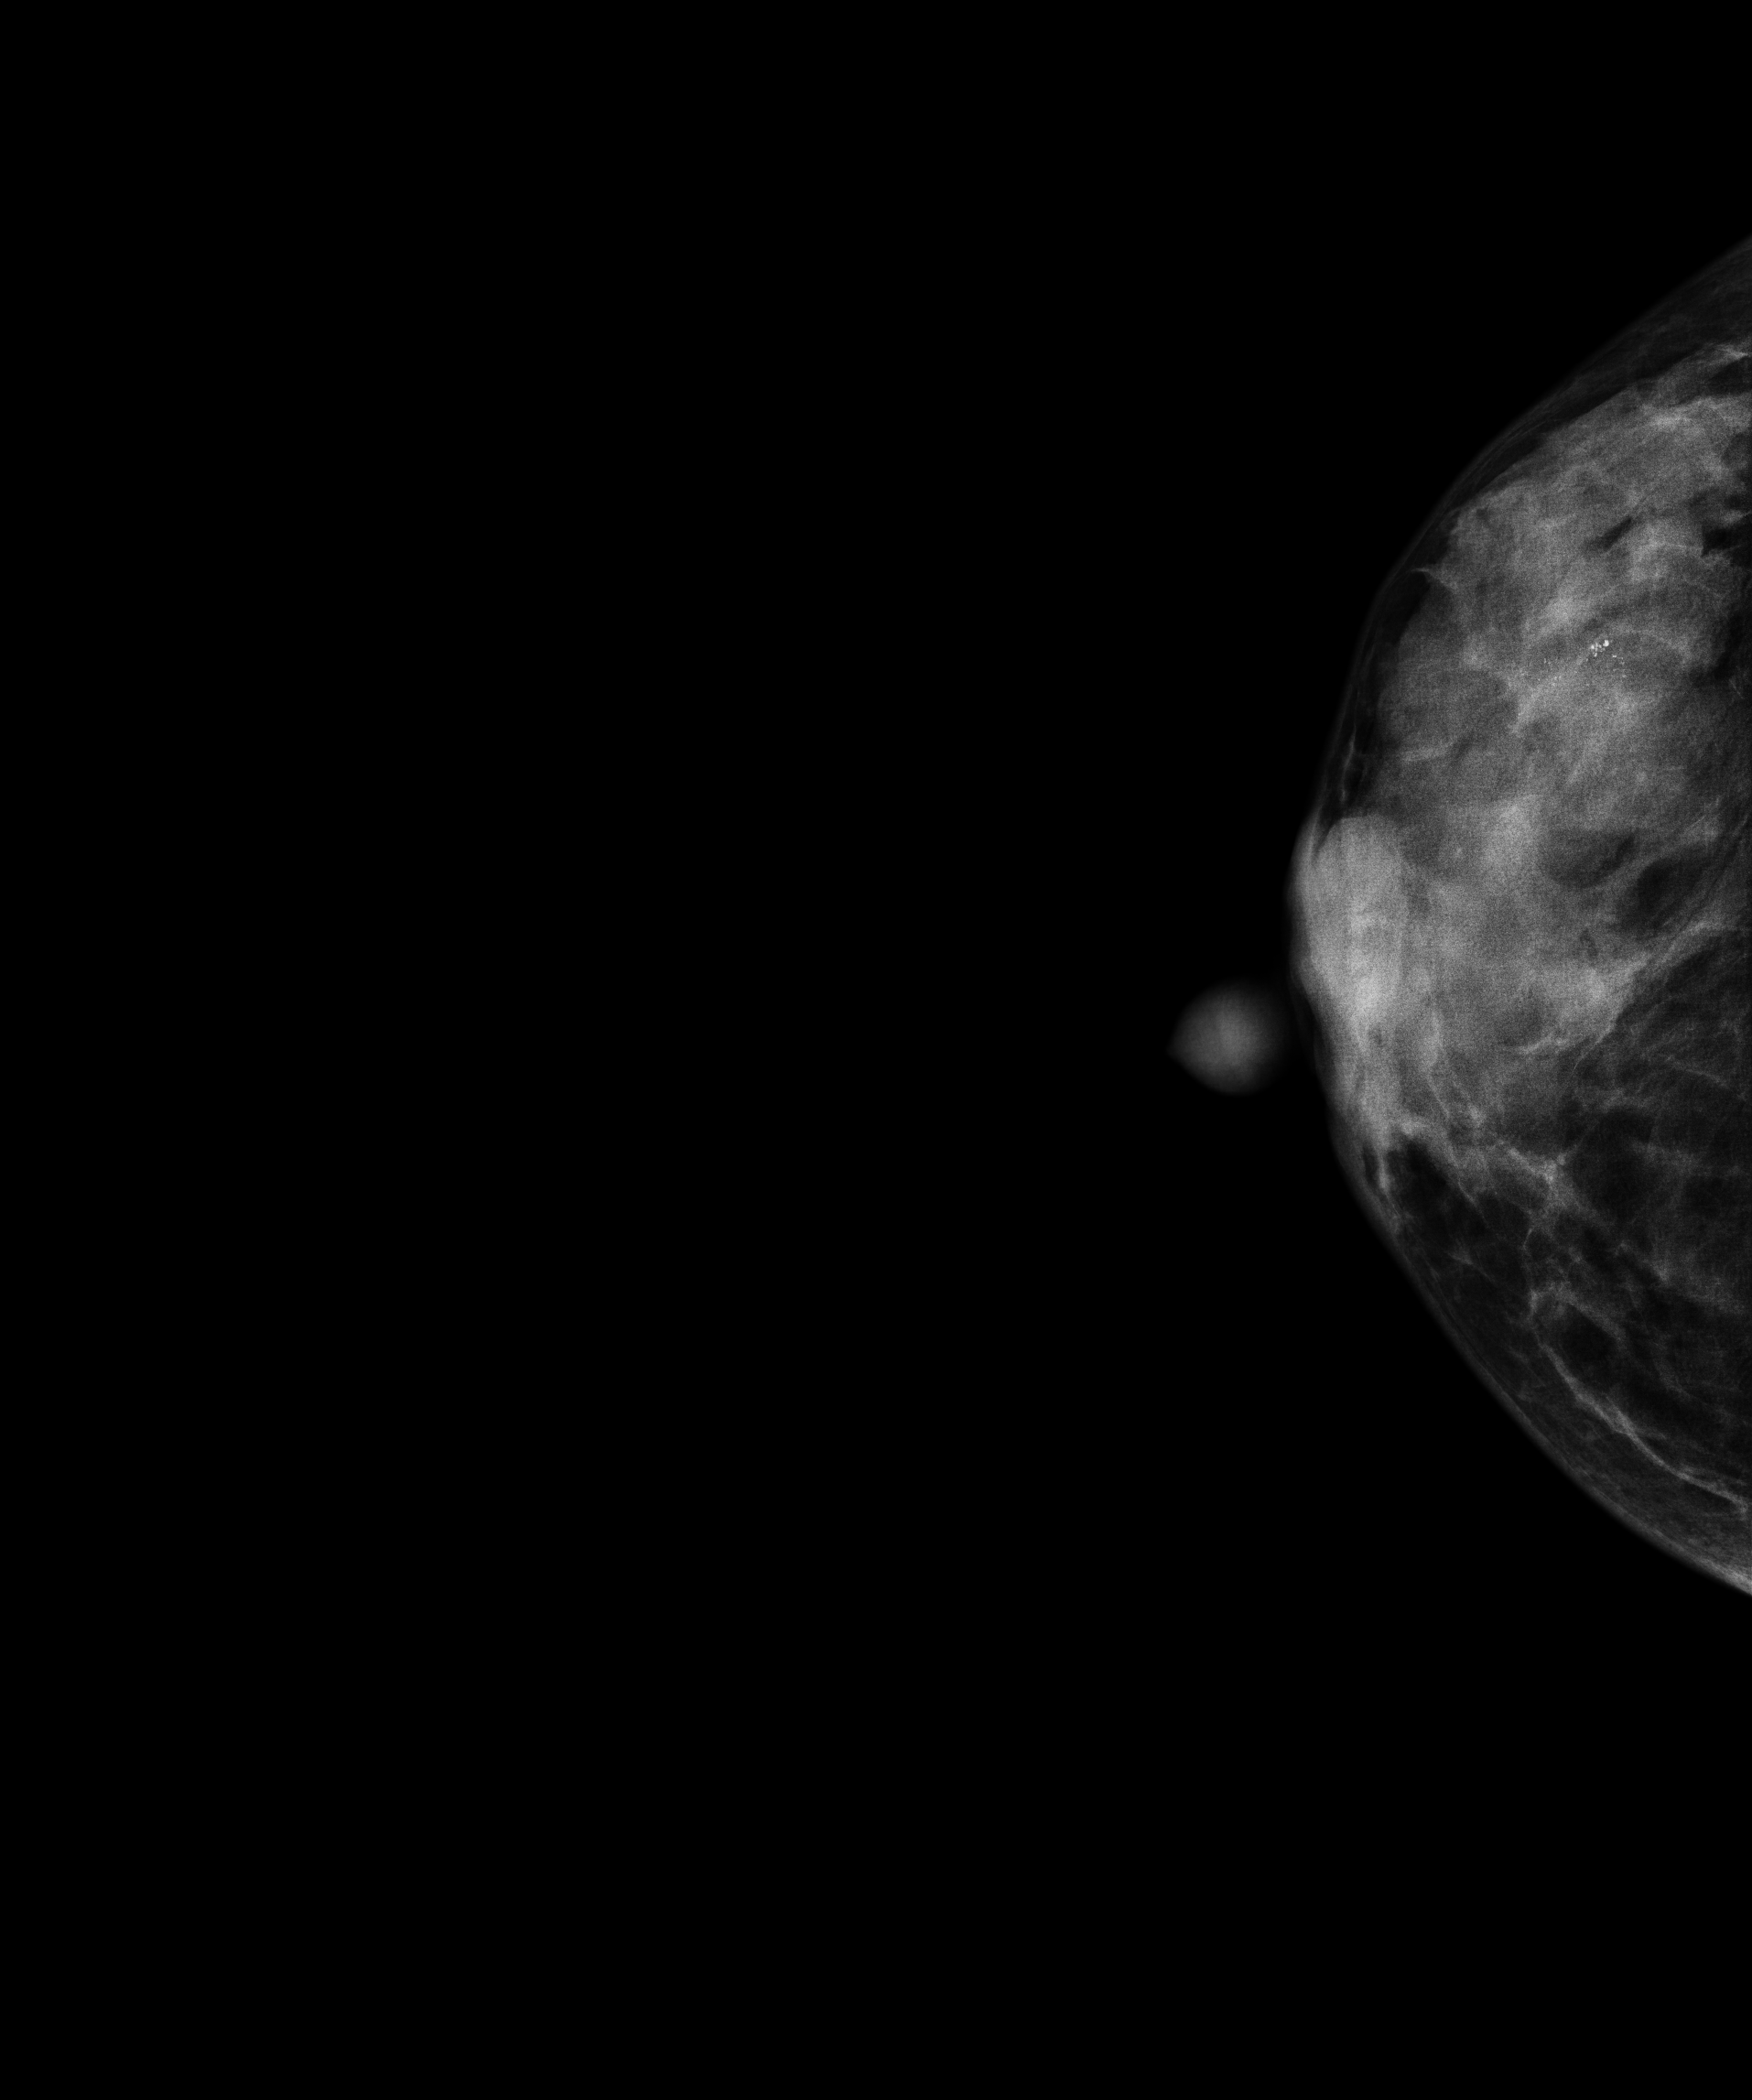
Right-breast mammogram, cranio-caudal. Patient age 43.
This breast has a mass and calcifications, histologically confirmed malignant.